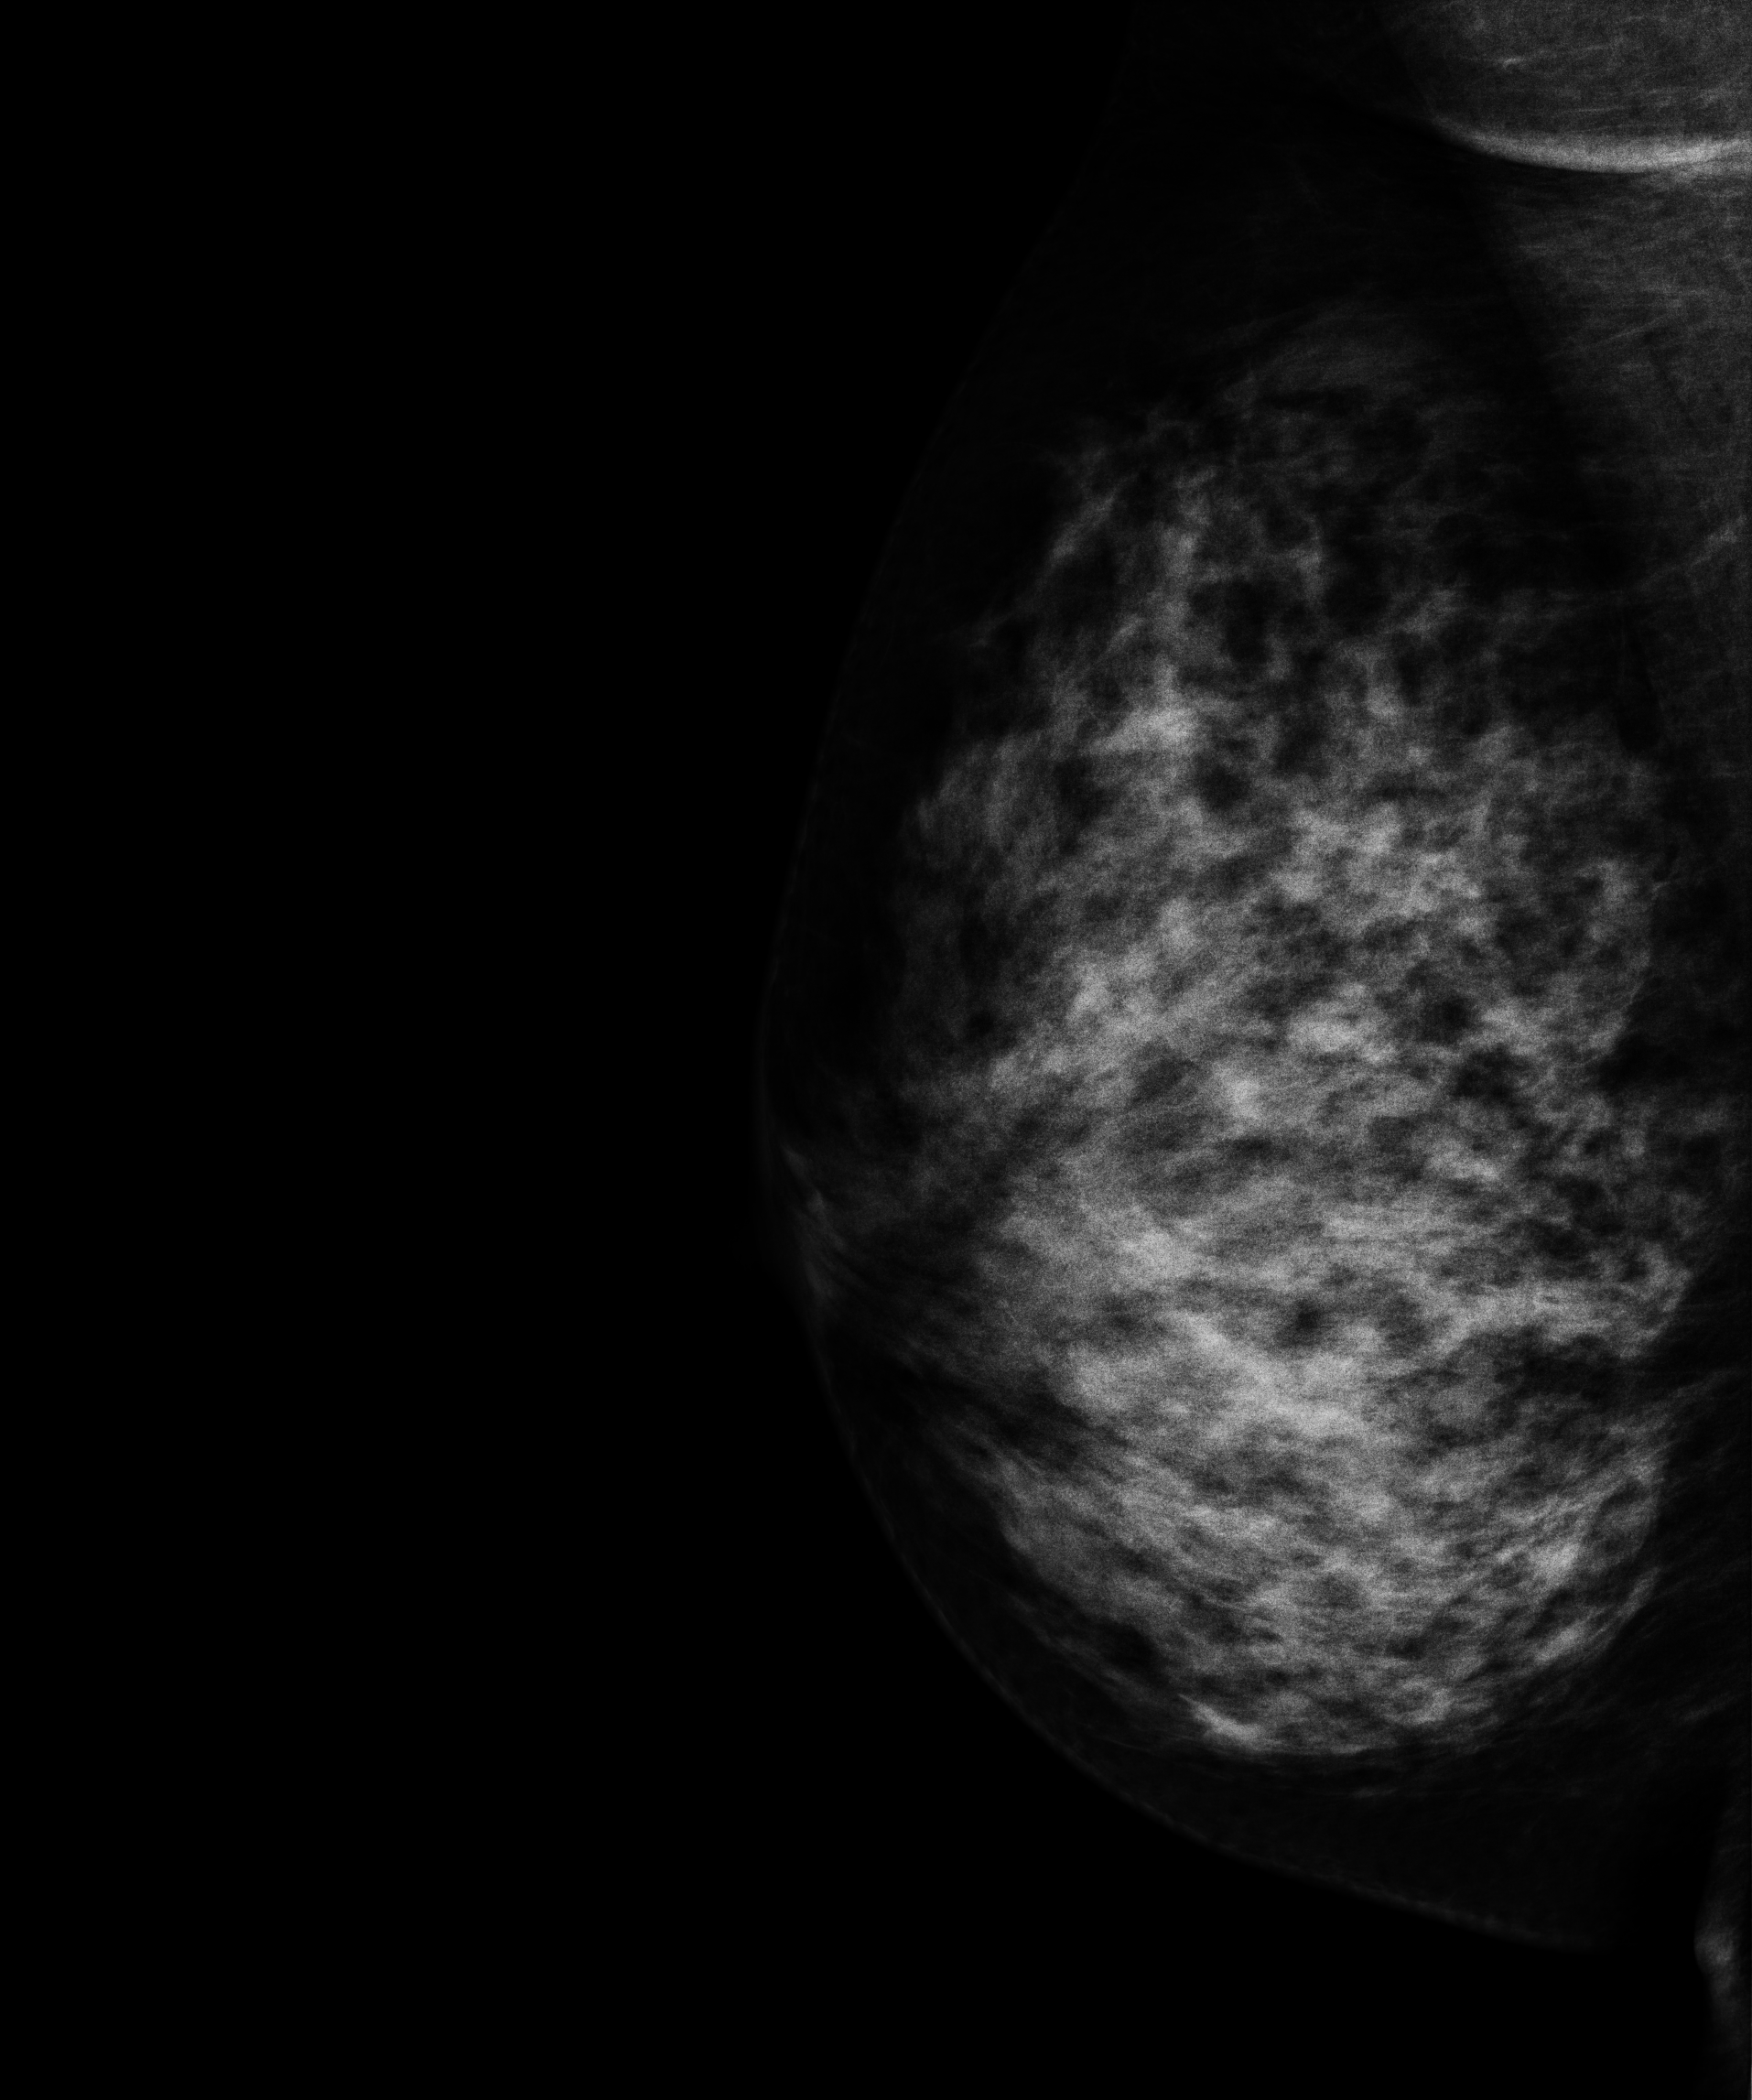
Digital mammography. Right breast, medio-lateral oblique projection. Patient age 45.
Contralateral breast — no documented abnormality on this side.